Digital mammography. Right breast, cranio-caudal projection. 50-year-old patient.
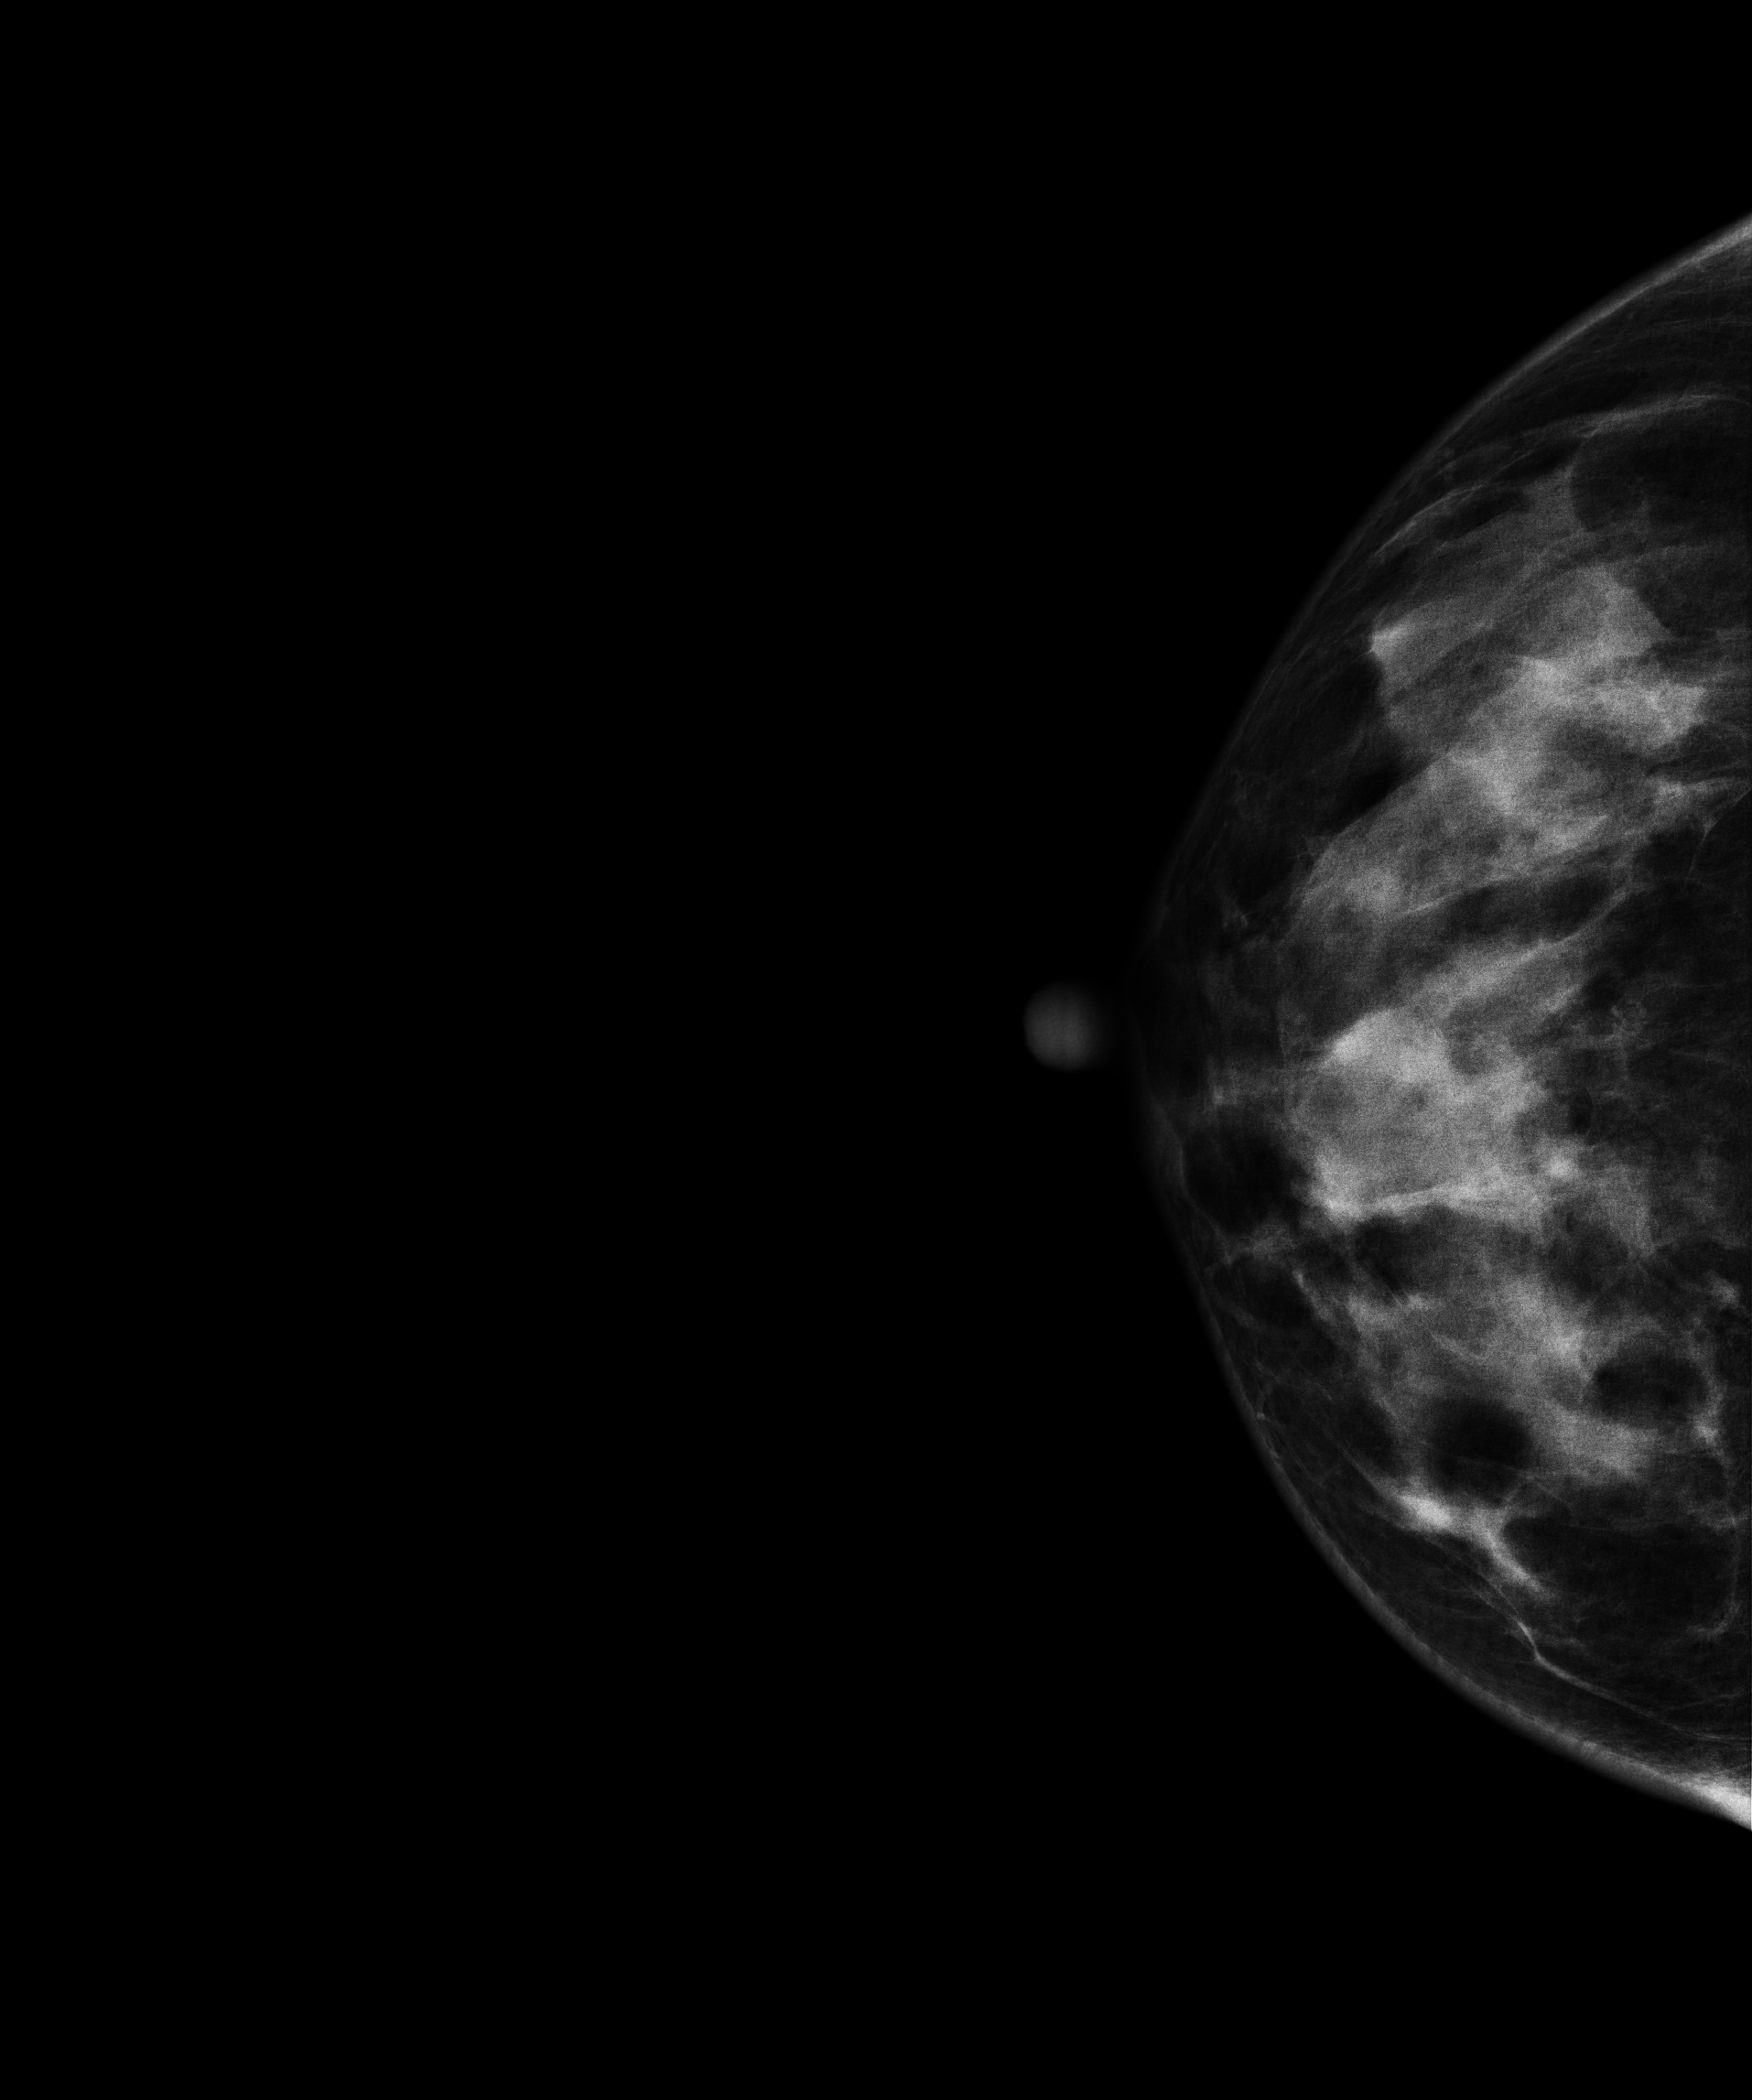
Contralateral breast — no documented abnormality on this side.